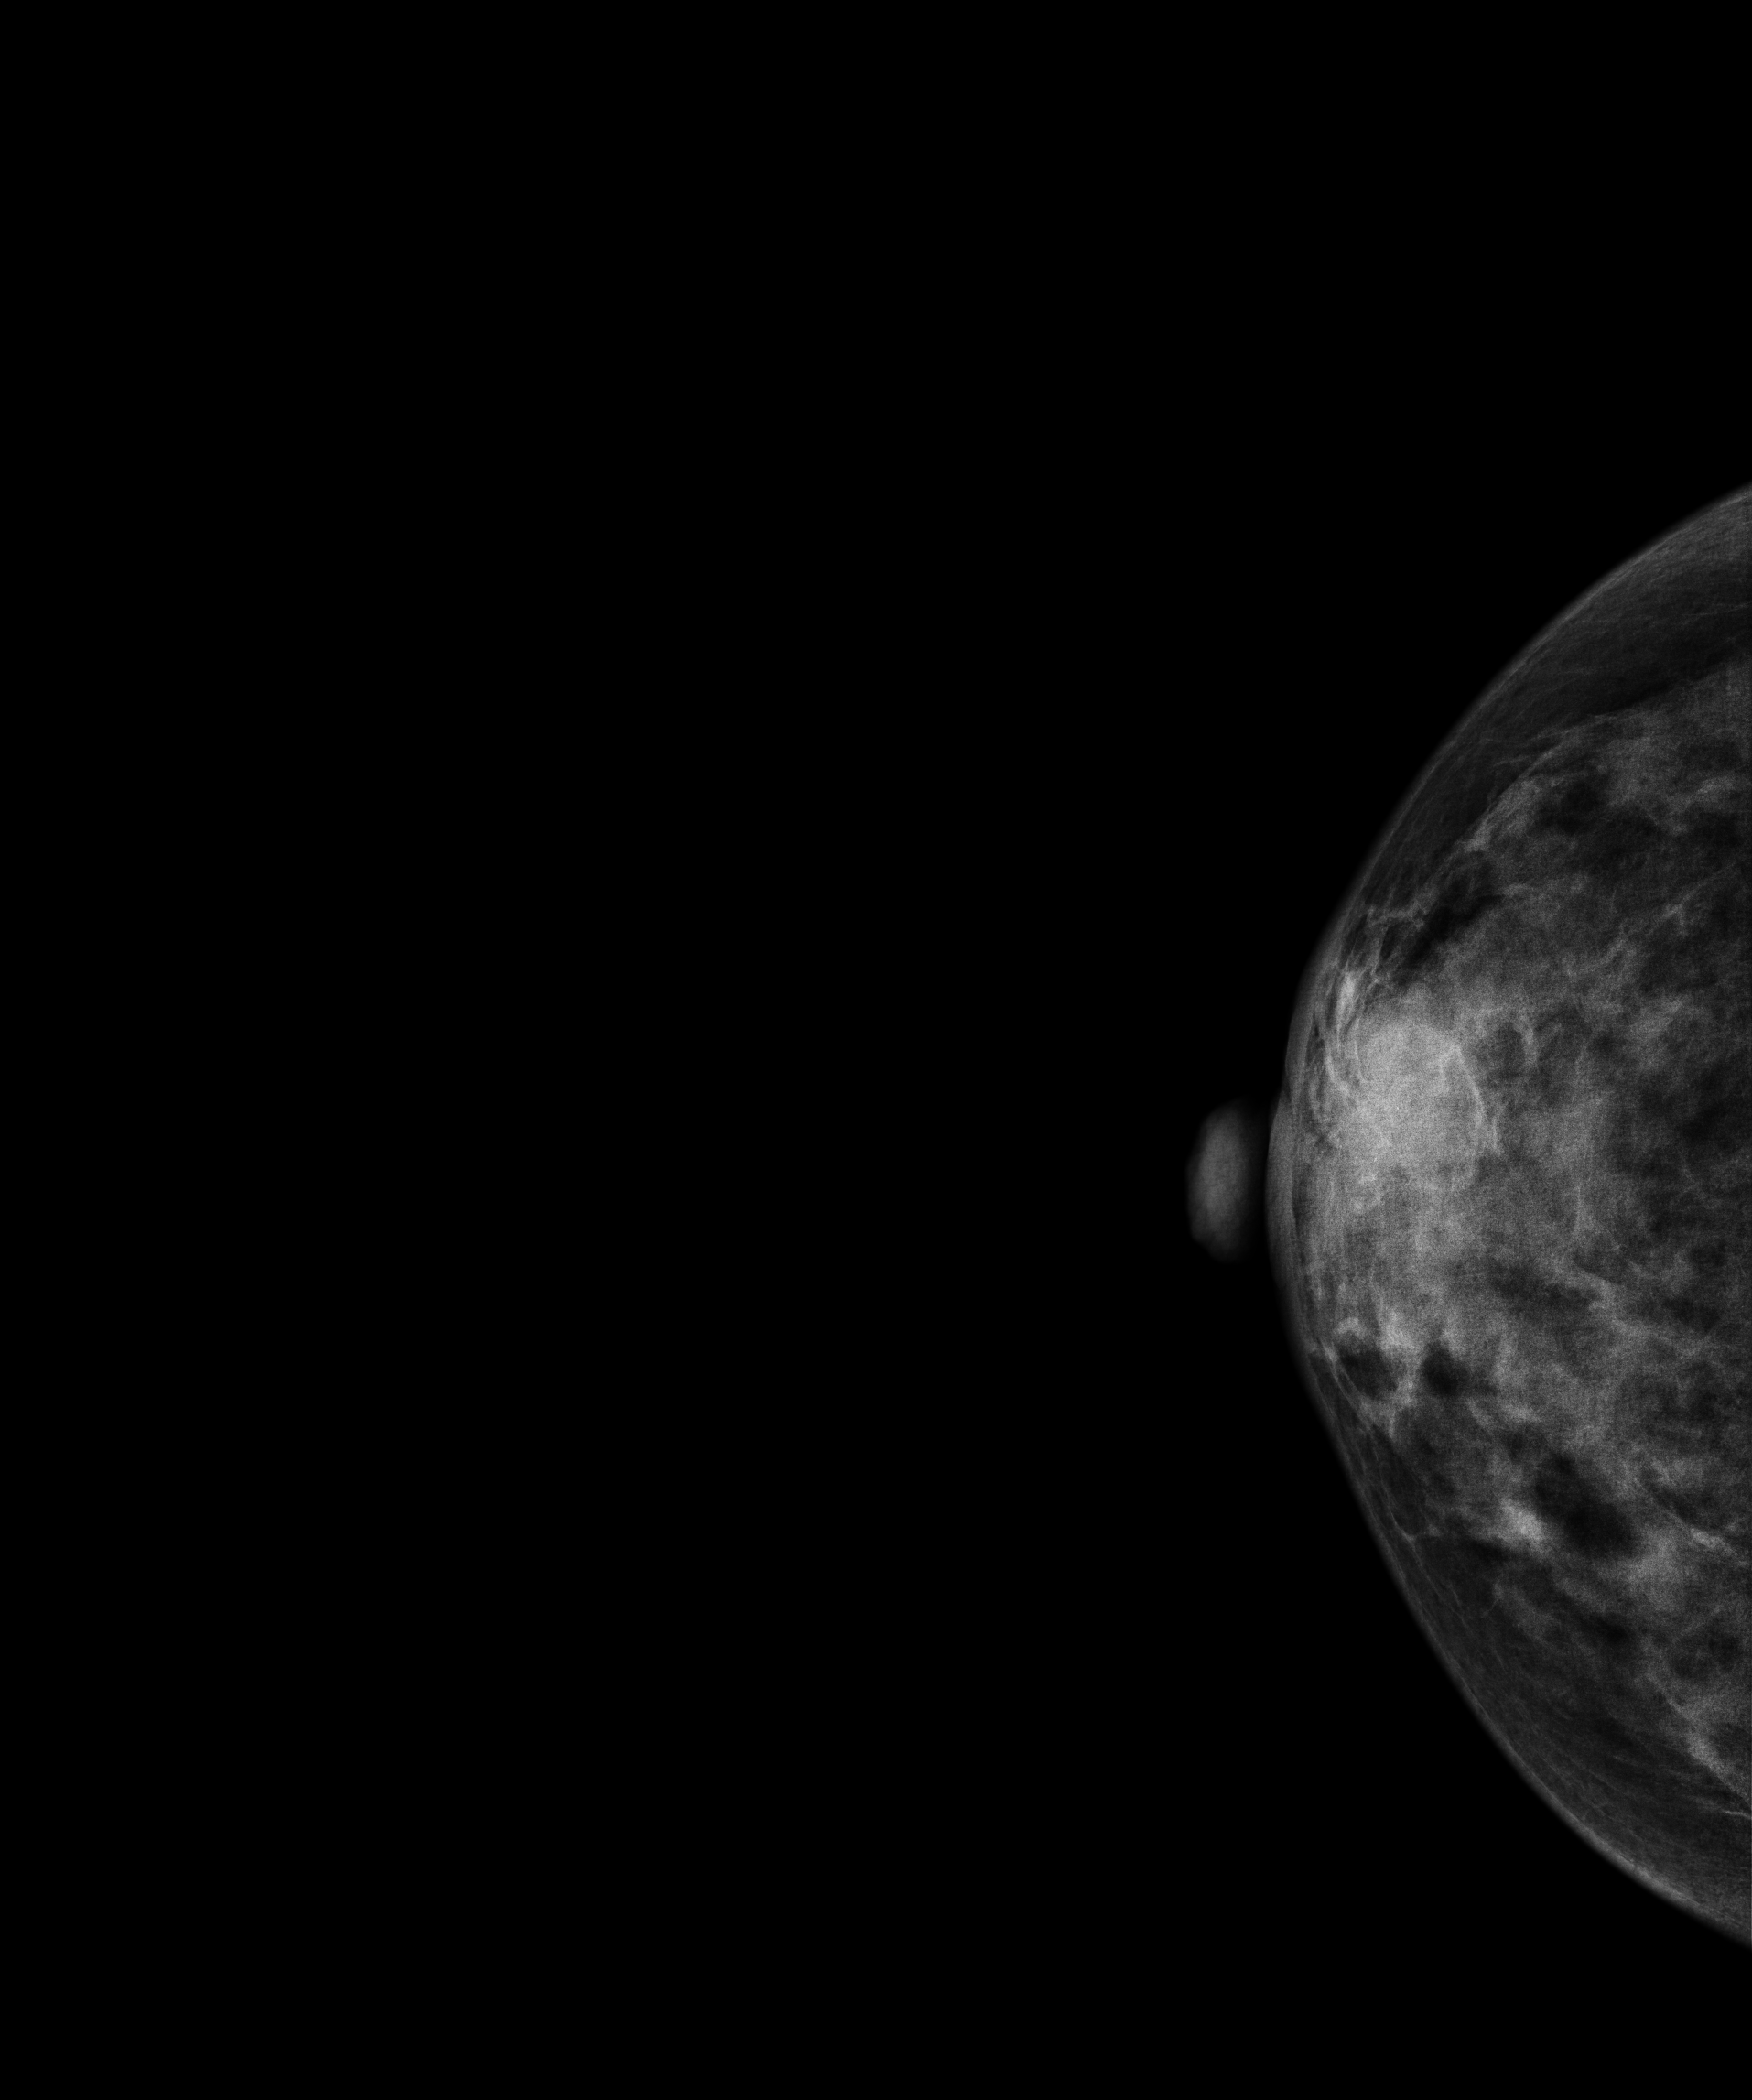
Digital mammography. Right breast, cranio-caudal projection. Patient age 51.
This breast has a mass, biopsy-confirmed malignant. Molecular subtype: HER2-enriched.